Right-breast mammogram, MLO. Patient age 47.
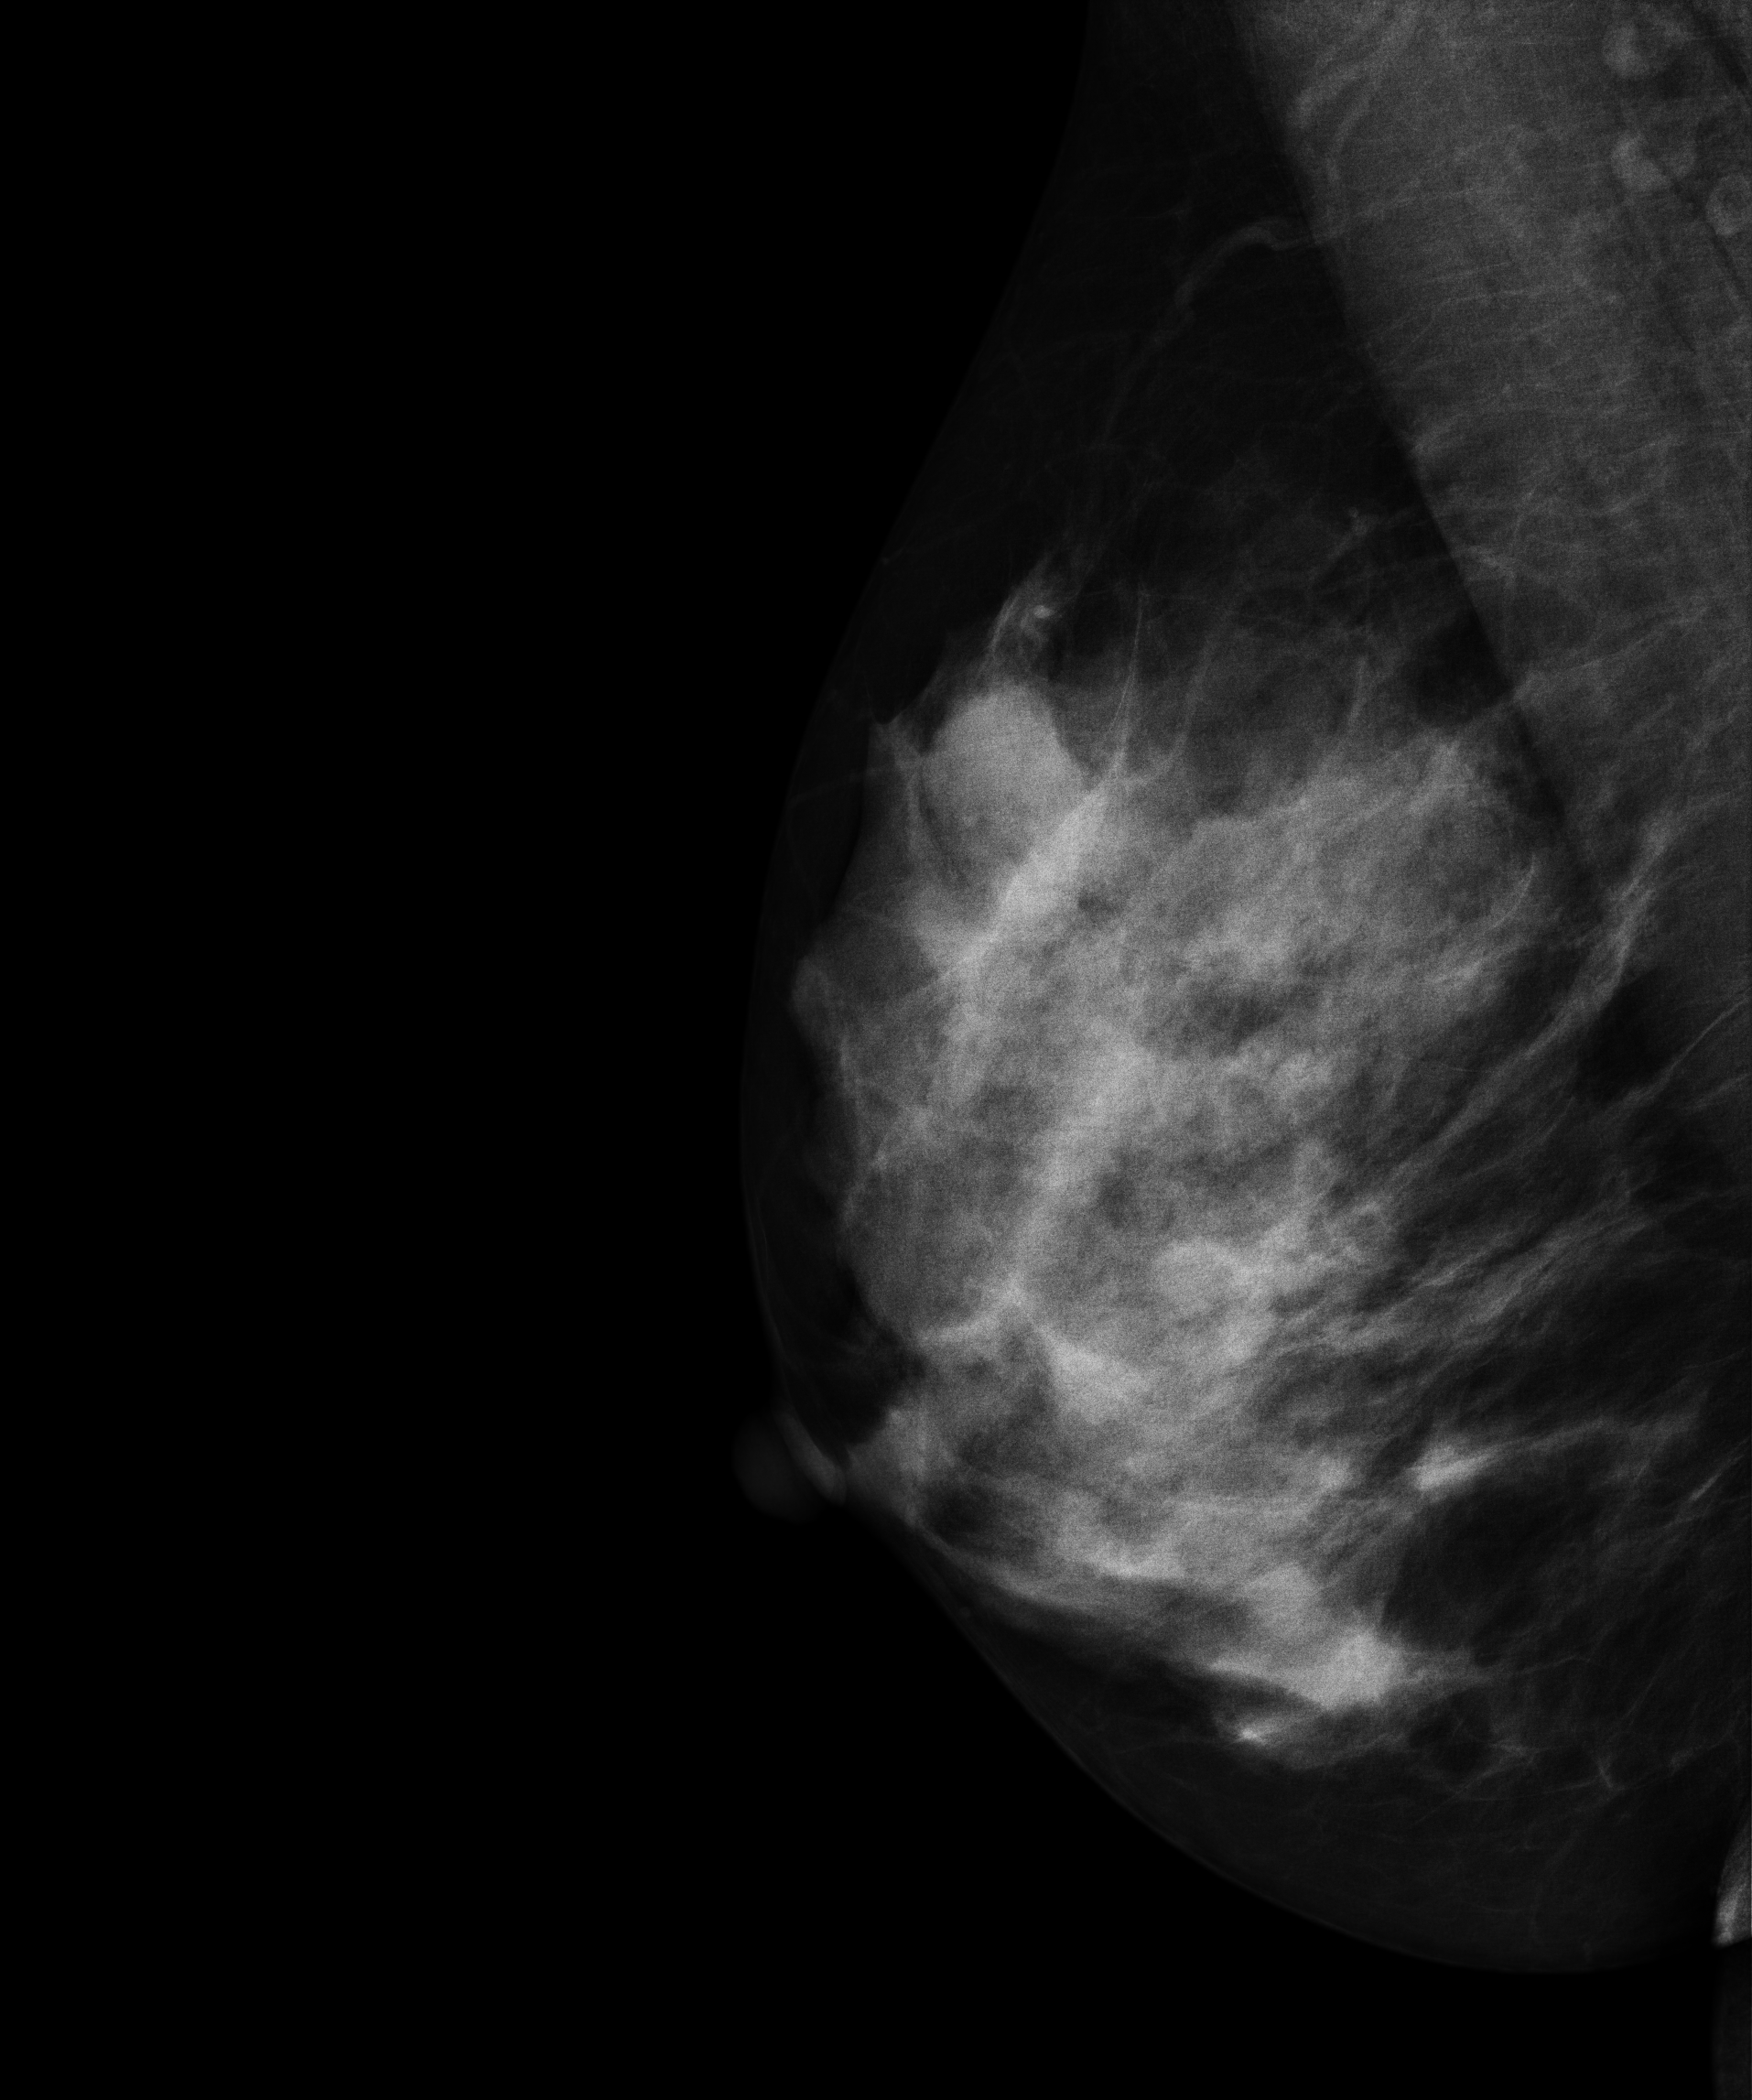
This breast has a mass, biopsy-proven benign.